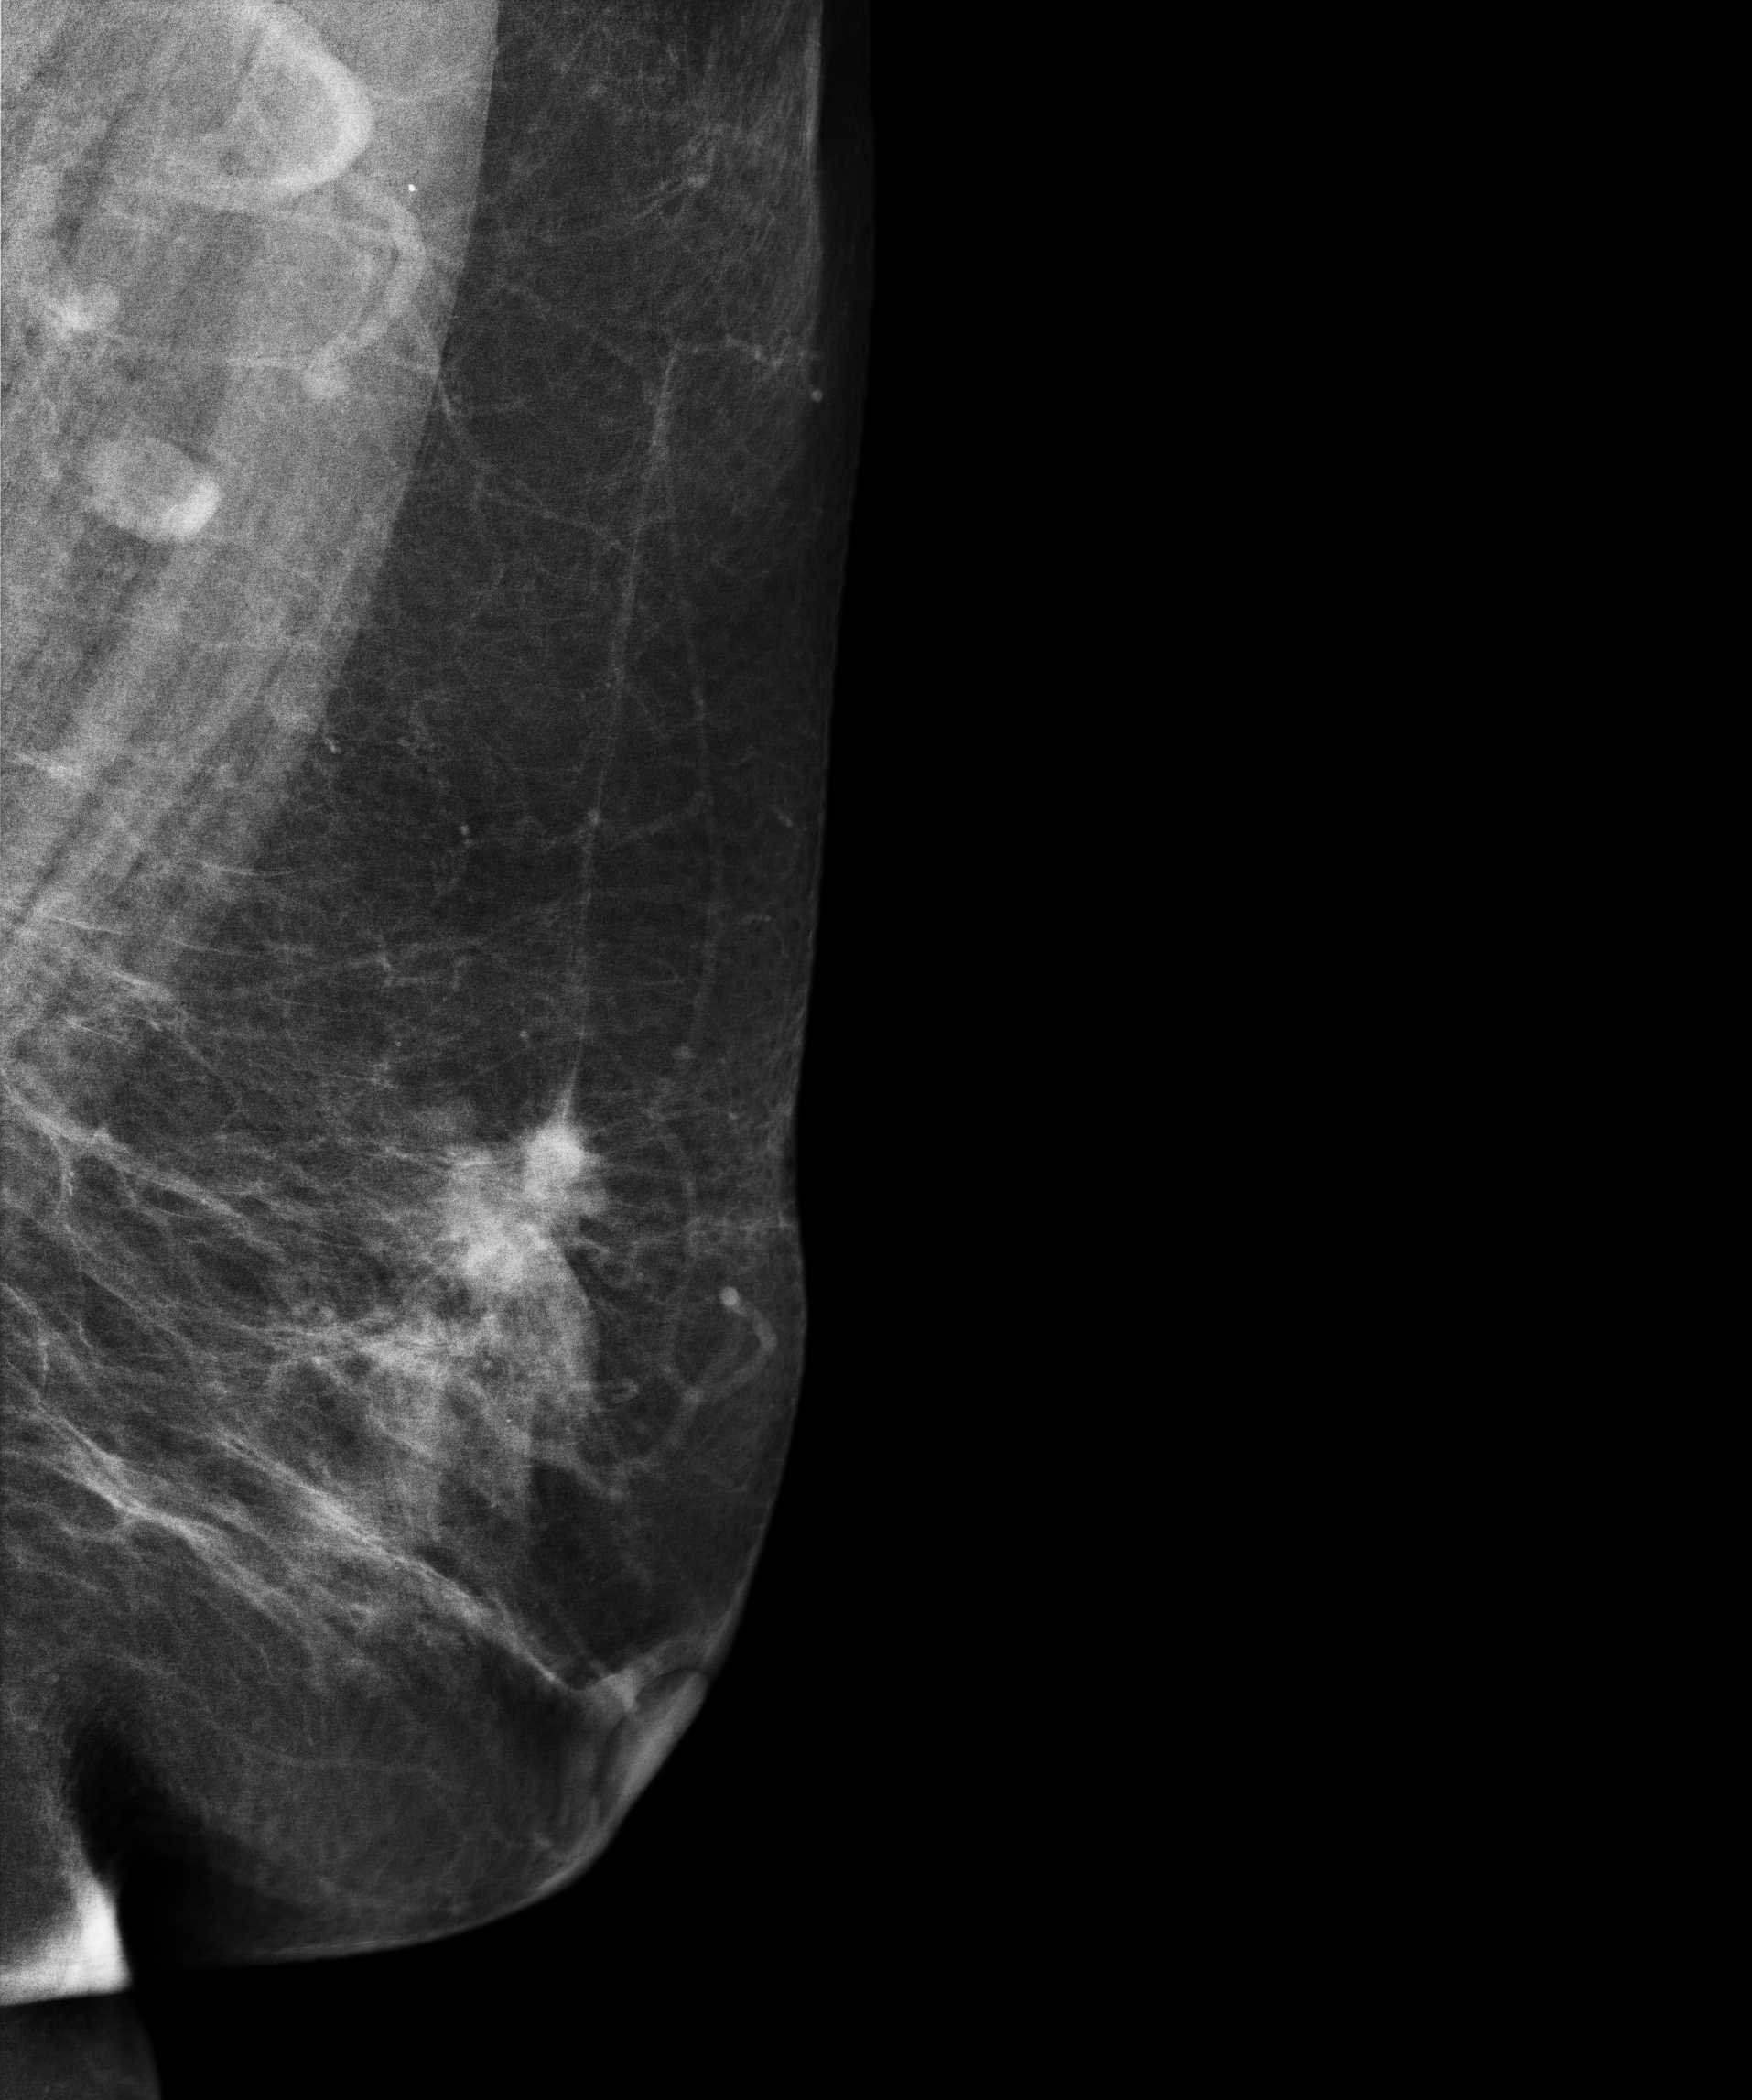
Left-breast mammogram, medio-lateral oblique. 70 y/o patient.
This breast has a mass, pathology-confirmed malignant.